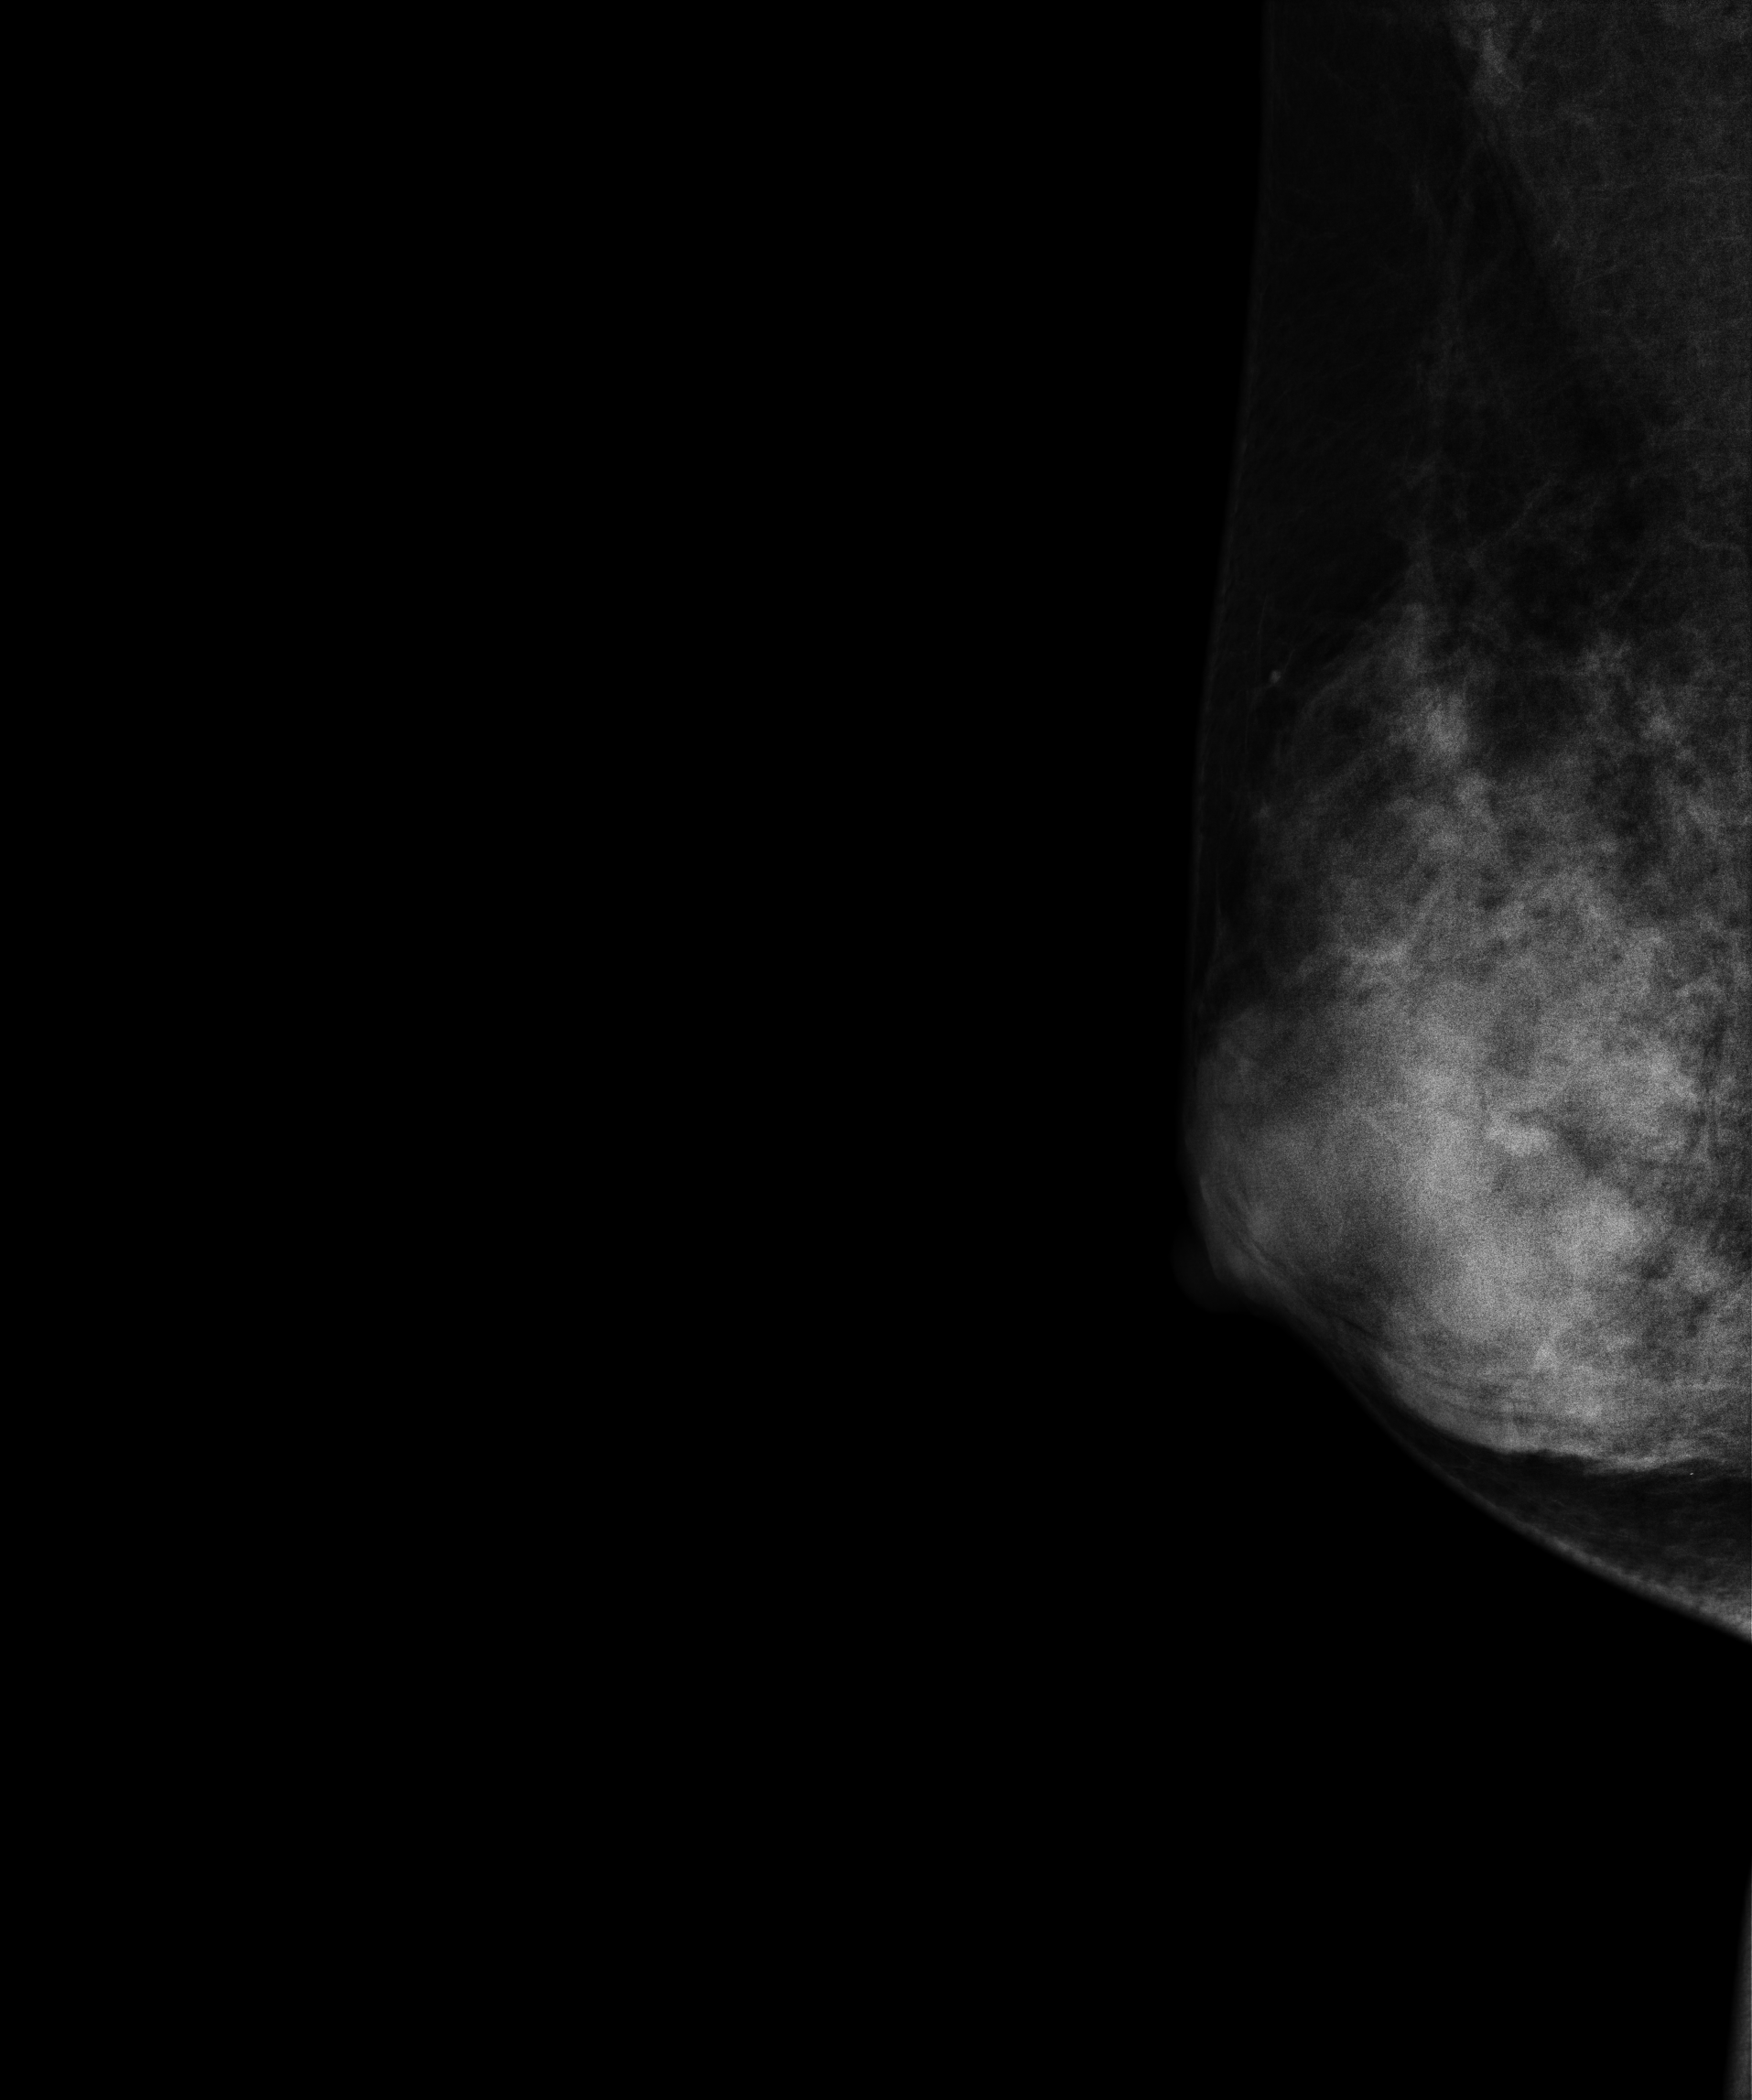
Mammogram — right MLO. 45-year-old patient.
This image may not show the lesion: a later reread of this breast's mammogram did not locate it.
This breast has a mass, biopsy-confirmed benign.